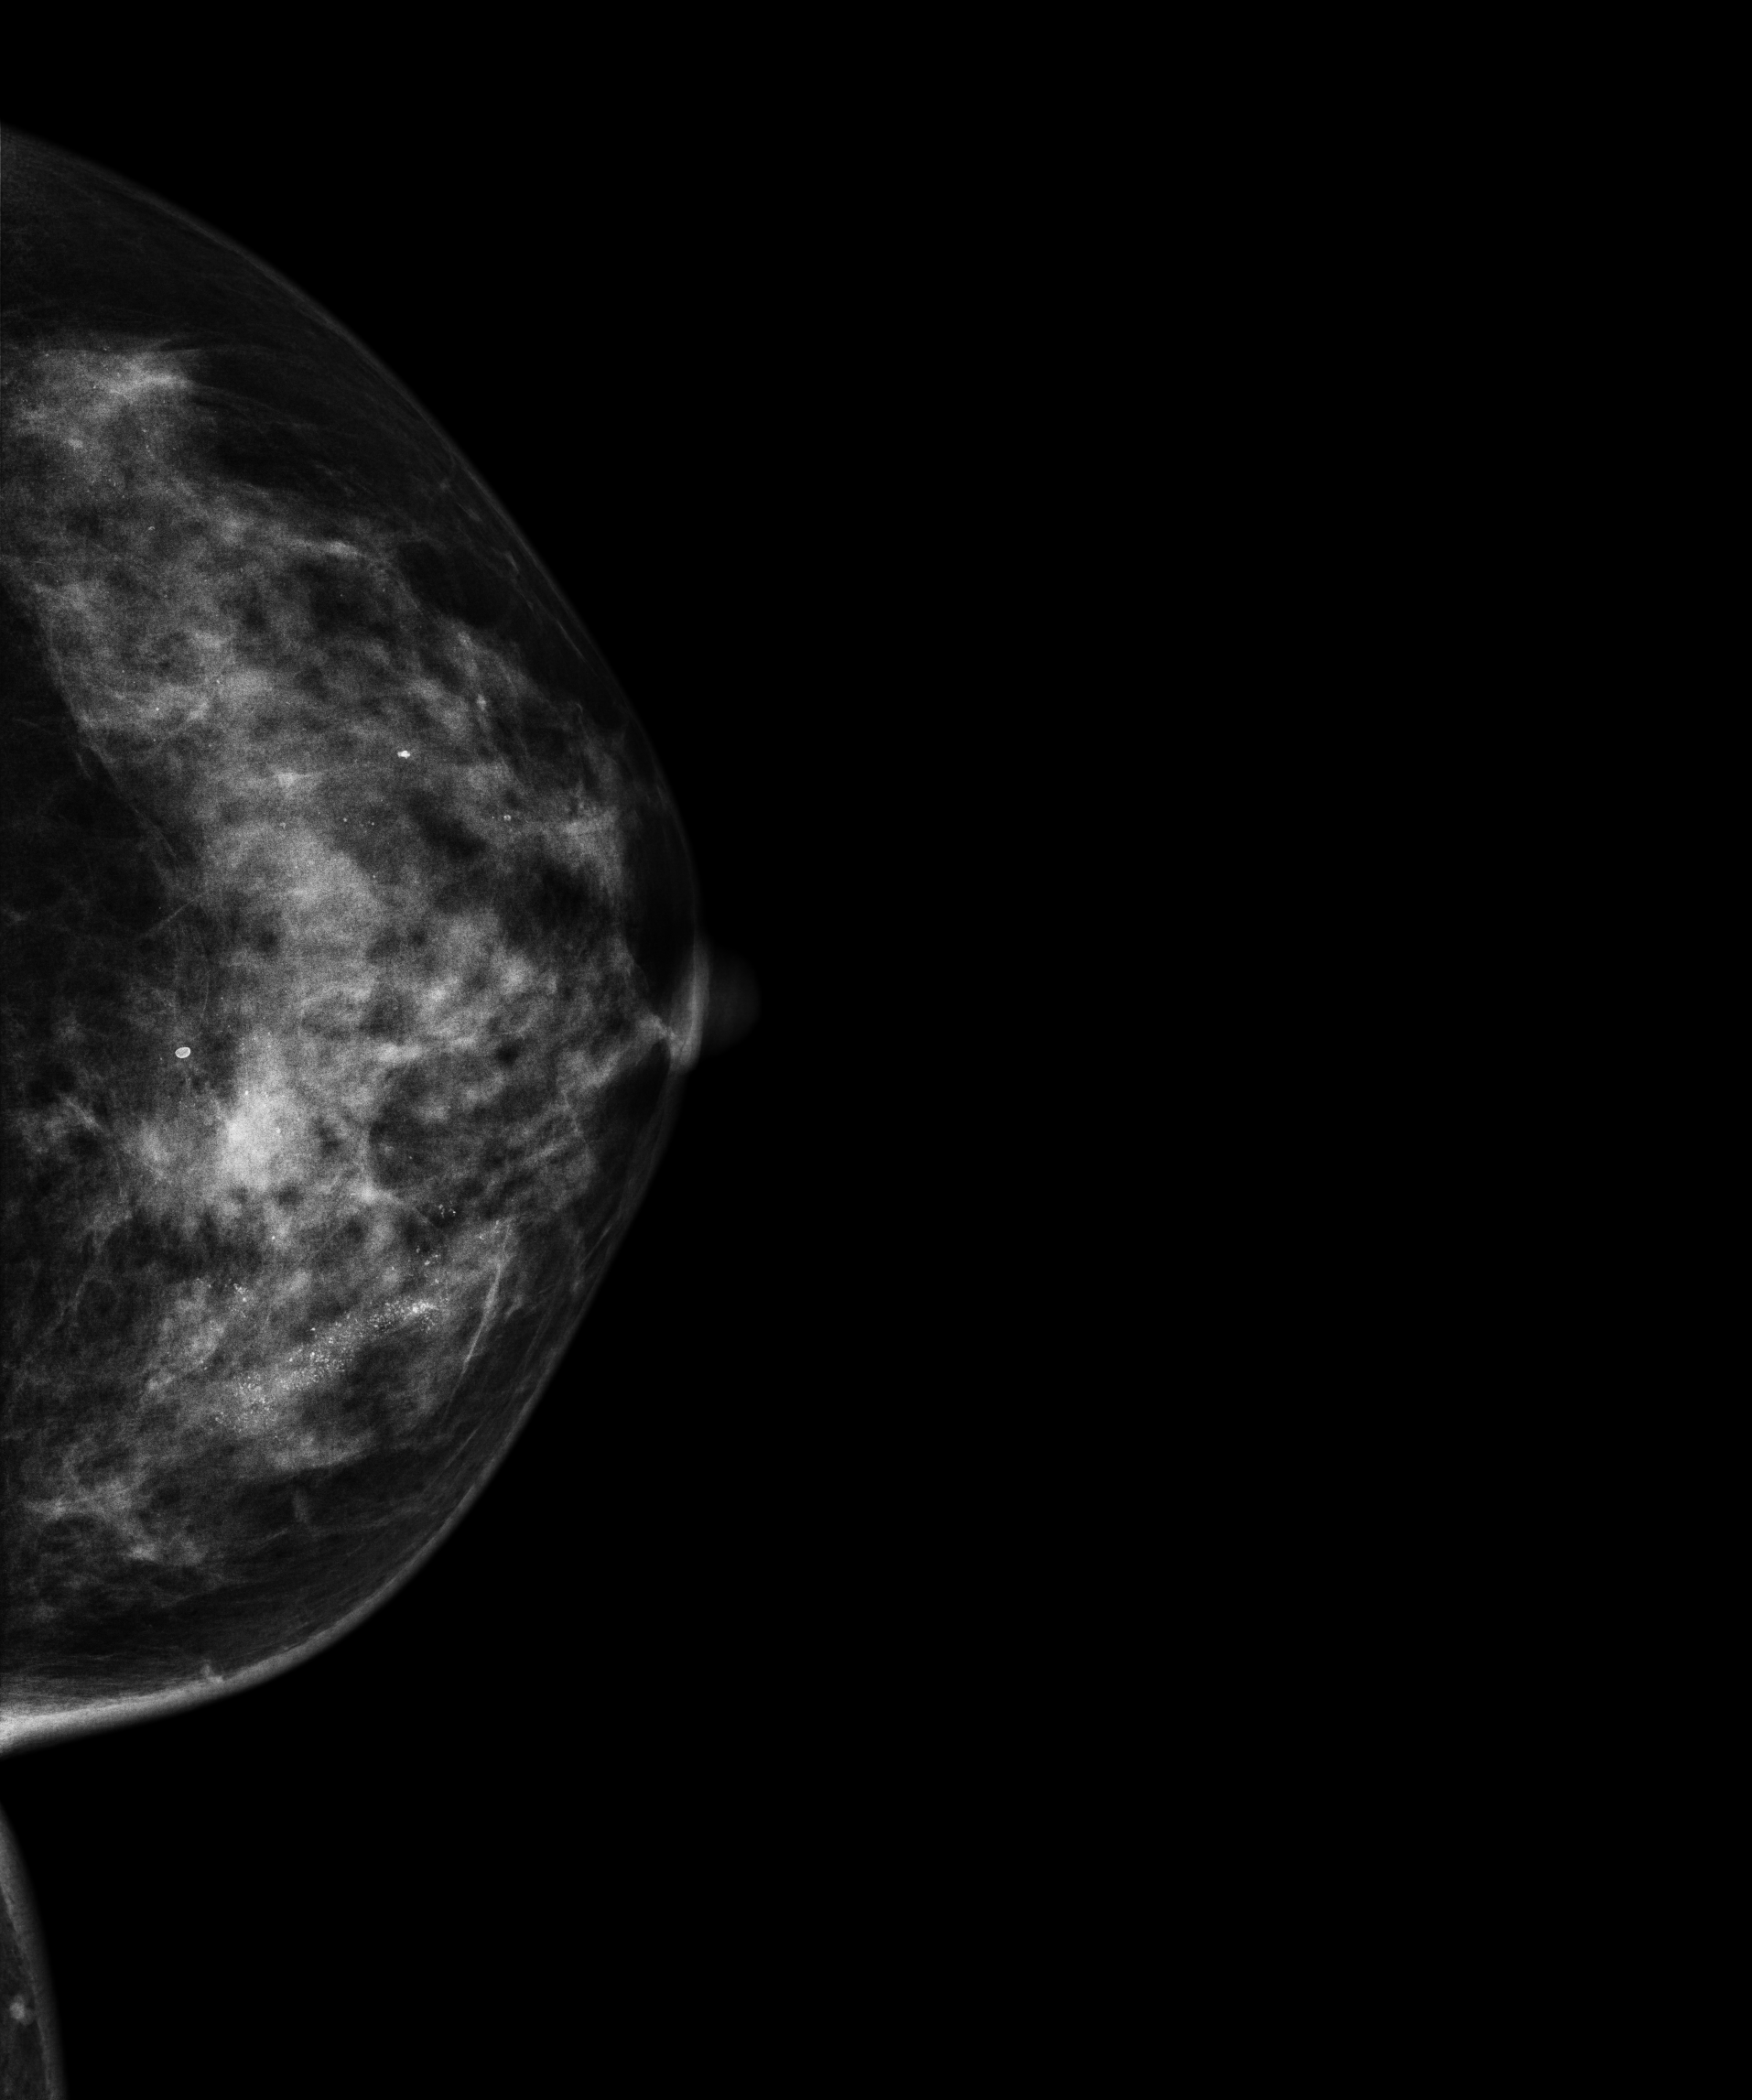
Left-breast mammogram, CC. 40 y/o patient.
This breast has calcifications, biopsy-confirmed malignant. Molecular subtype: luminal B.